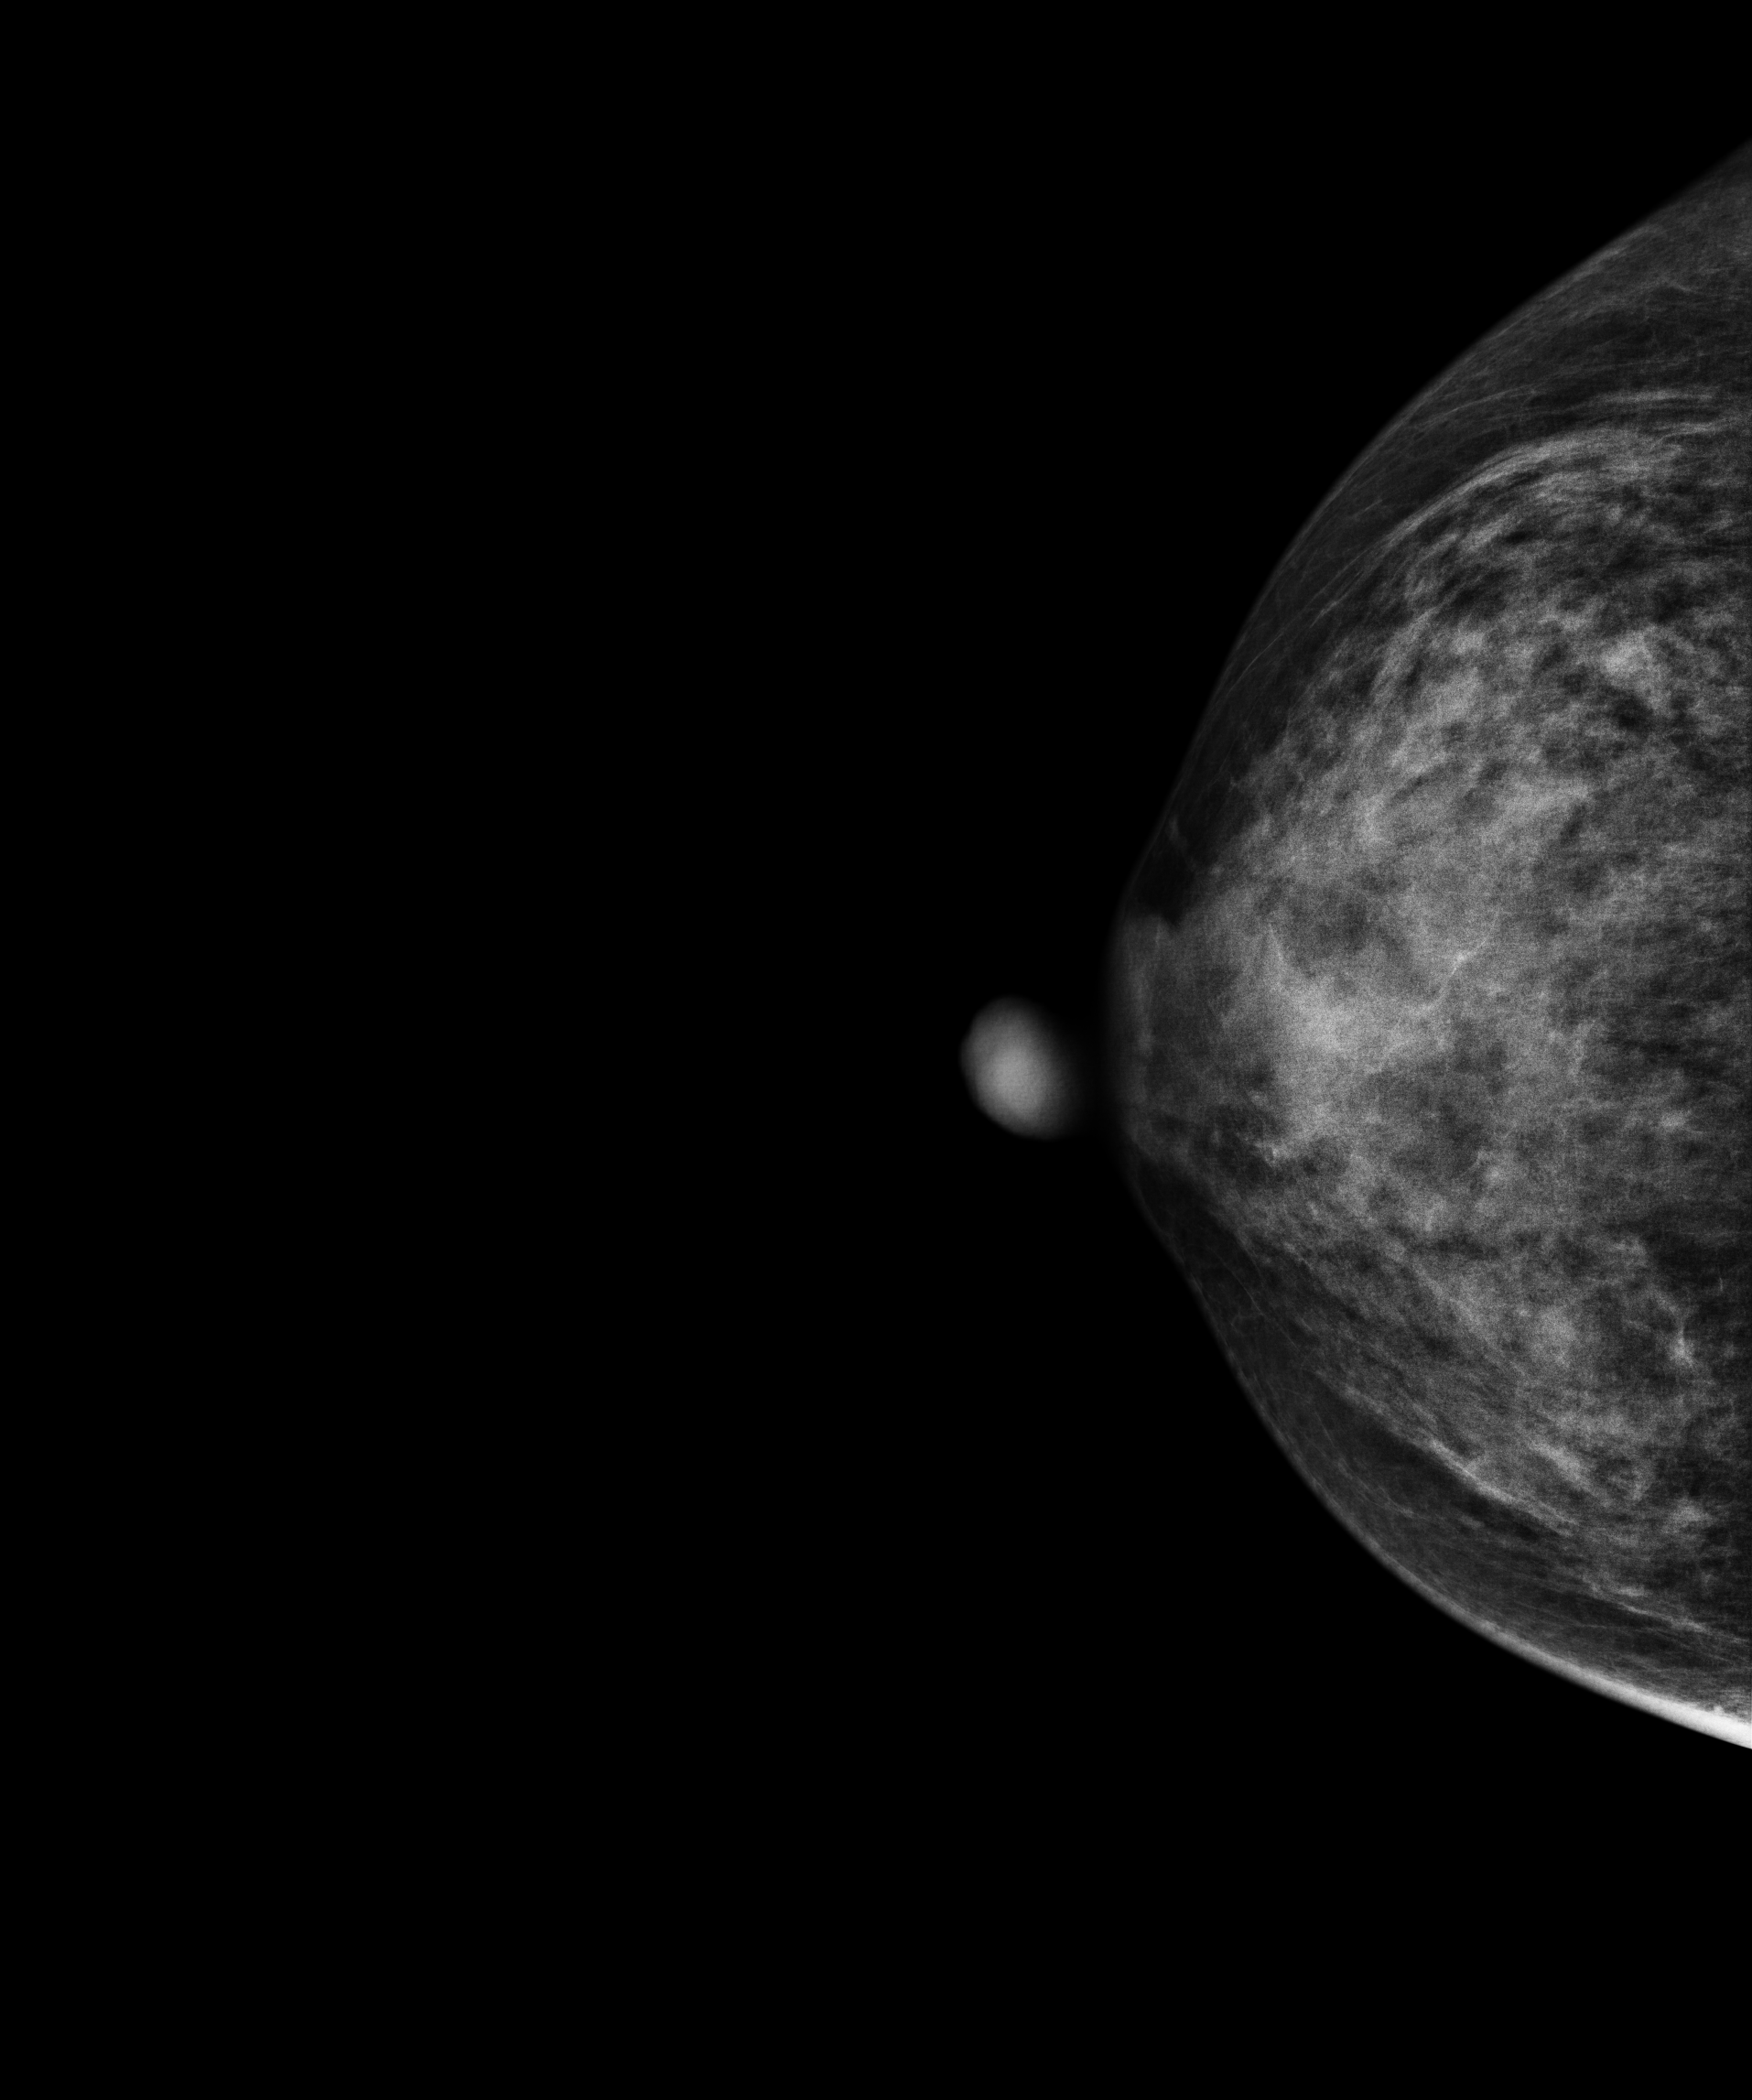
Mammogram, right breast, CC view. Patient age 56.
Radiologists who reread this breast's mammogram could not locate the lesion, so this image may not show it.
This breast has a mass, biopsy-proven benign.